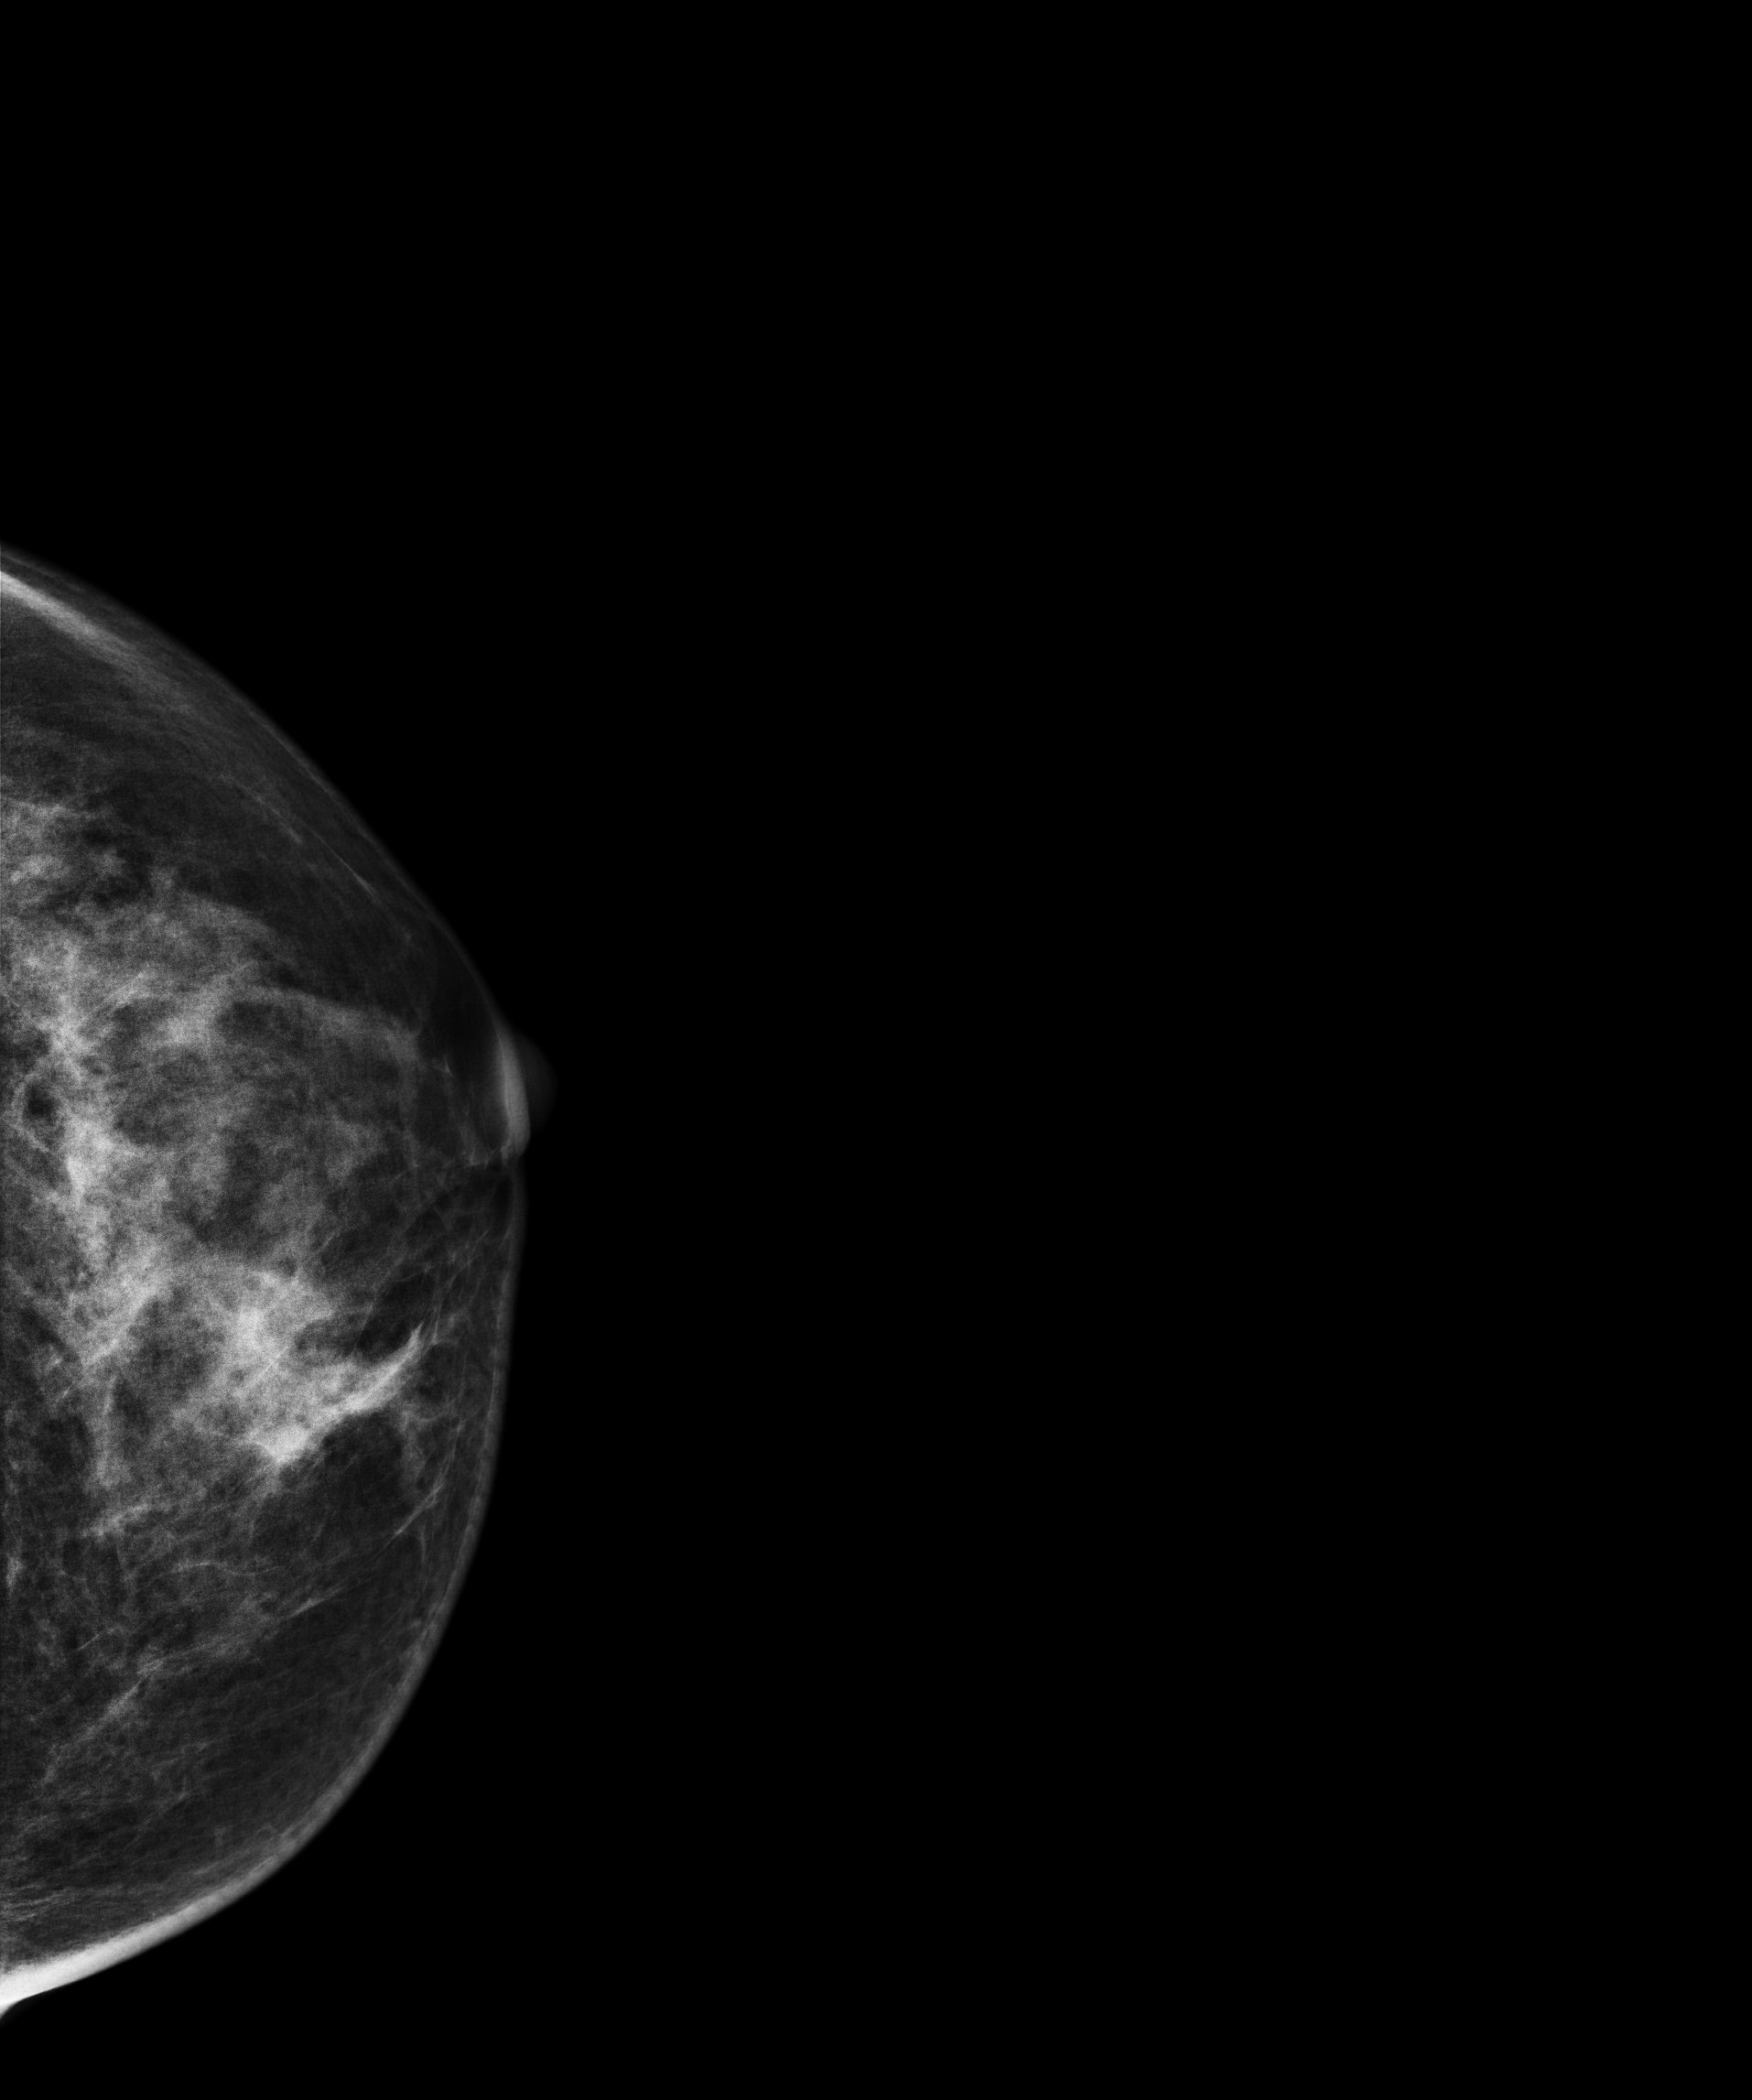
Mammogram, left breast, CC view. 44-year-old patient.
This breast has a mass, biopsy-confirmed malignant. Molecular subtype: luminal B.